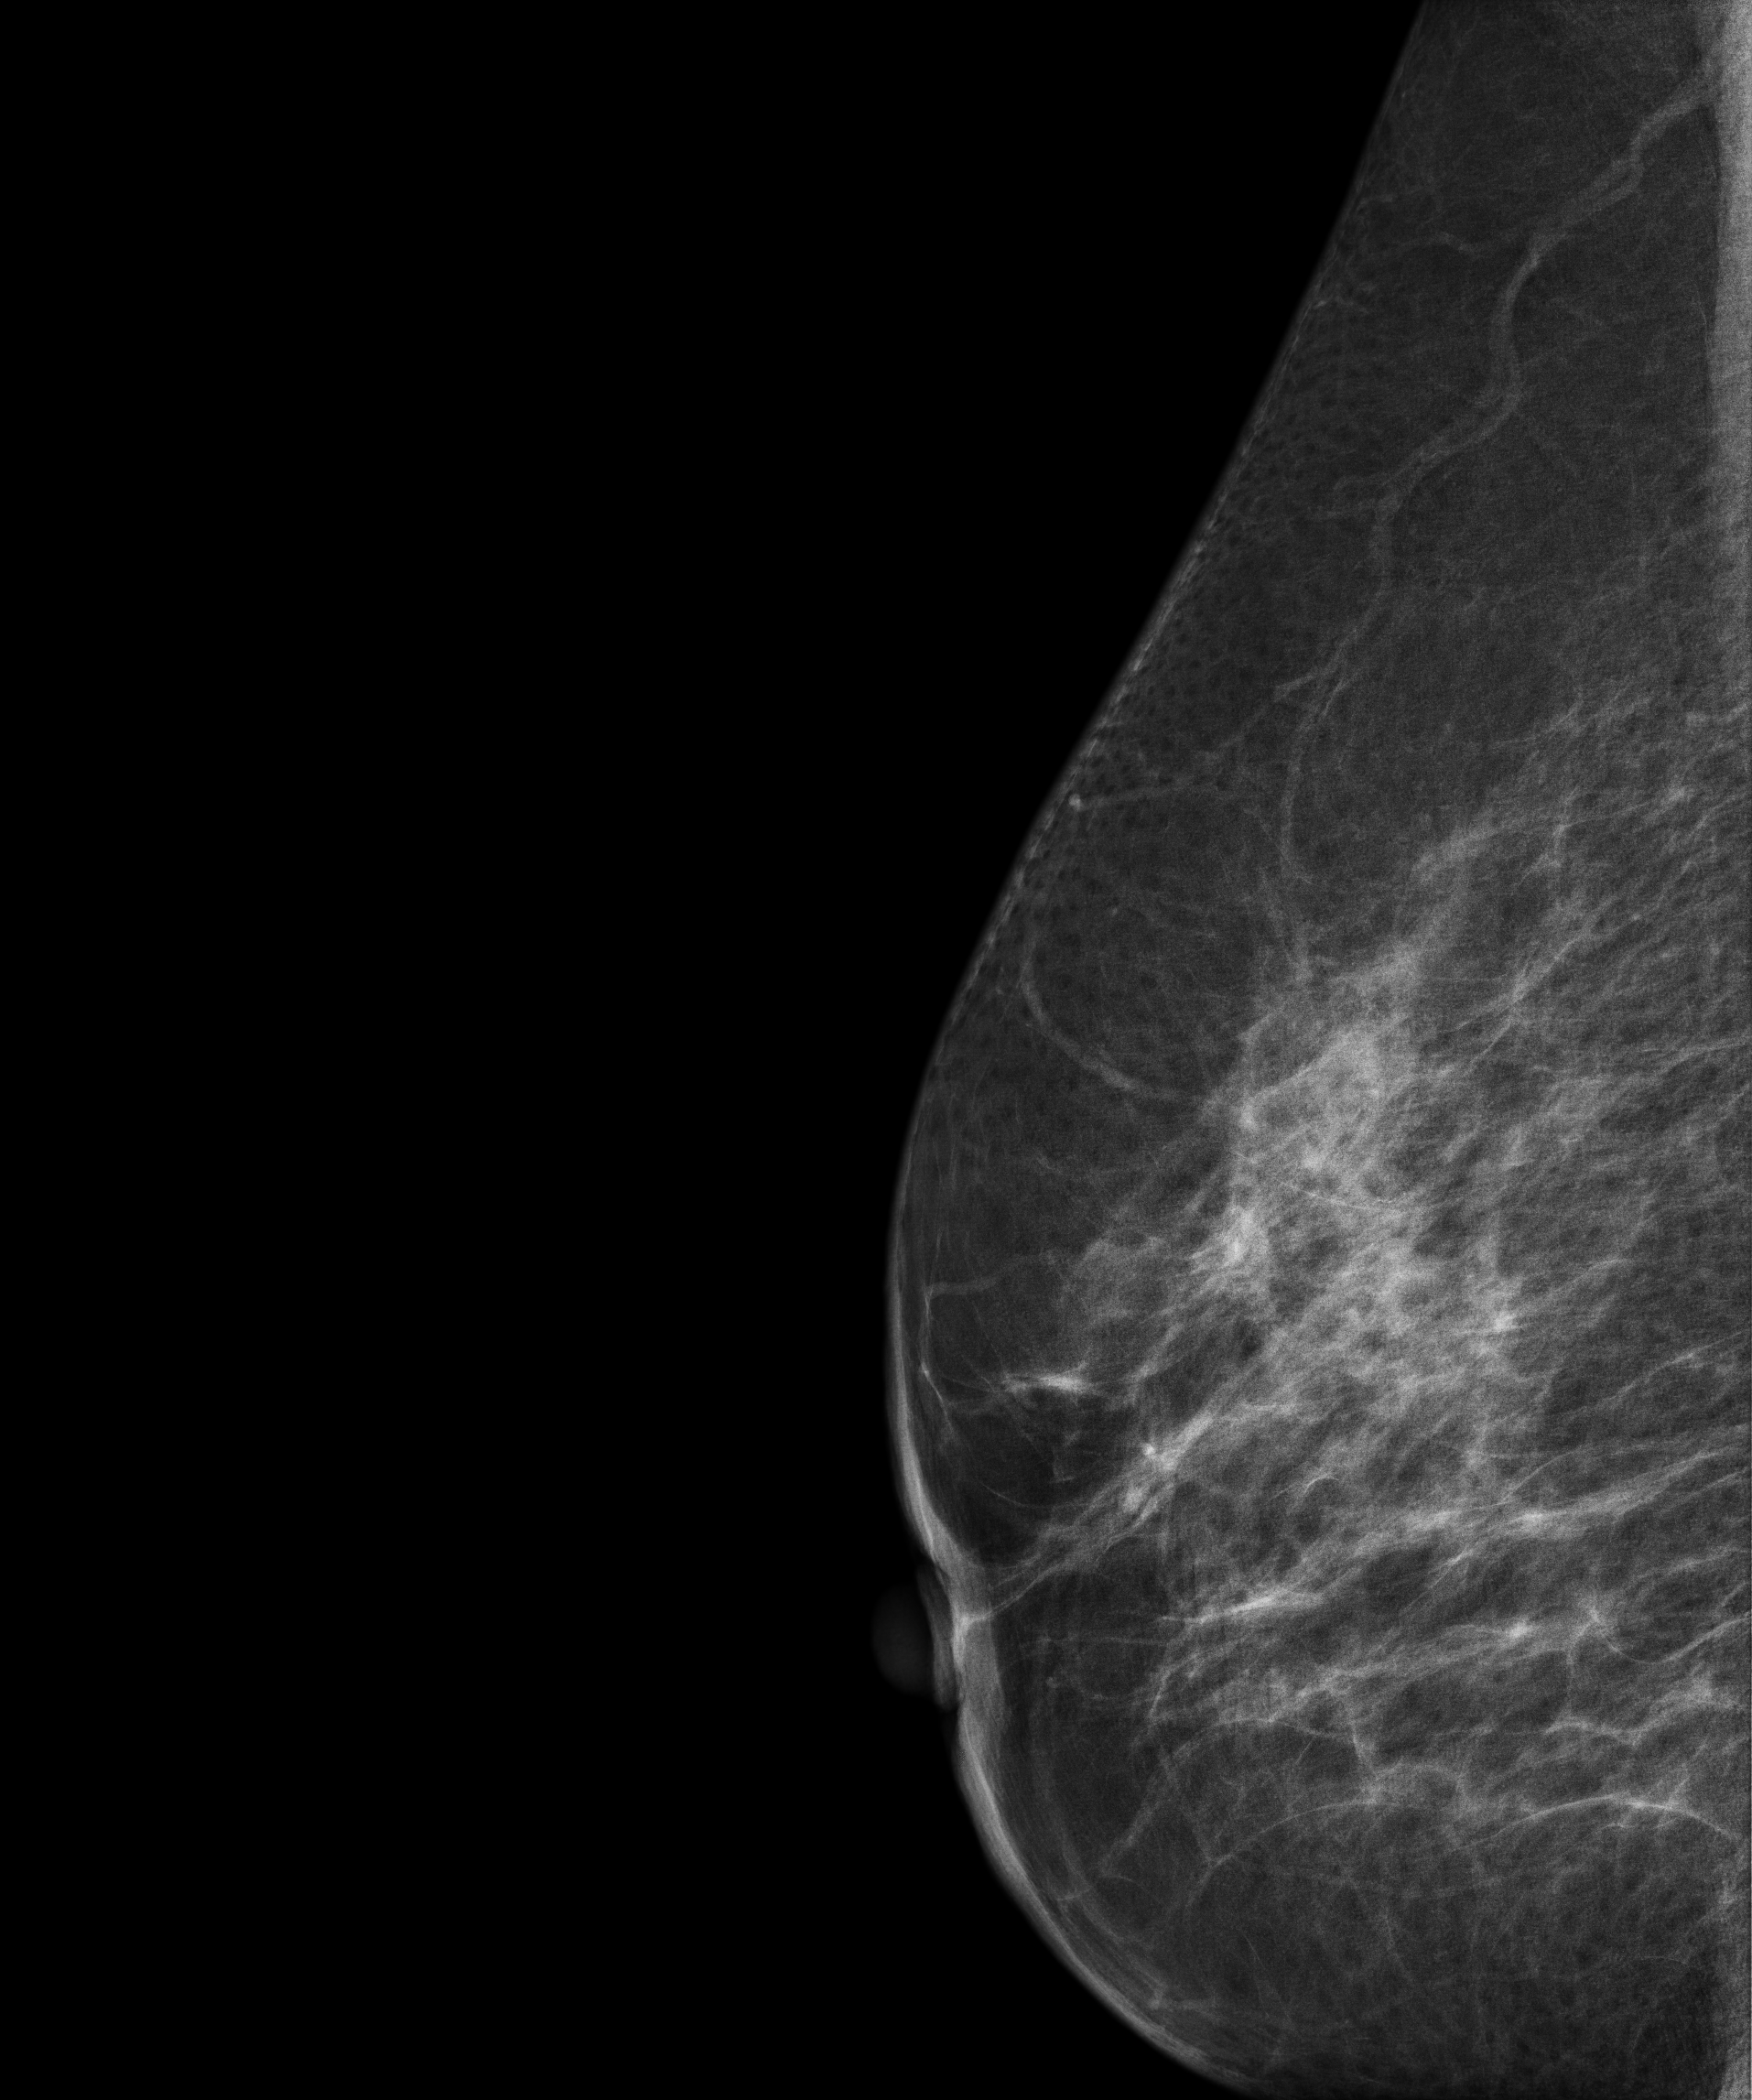
MLO mammogram of the right breast. 62-year-old patient.
Contralateral breast — no documented abnormality on this side.